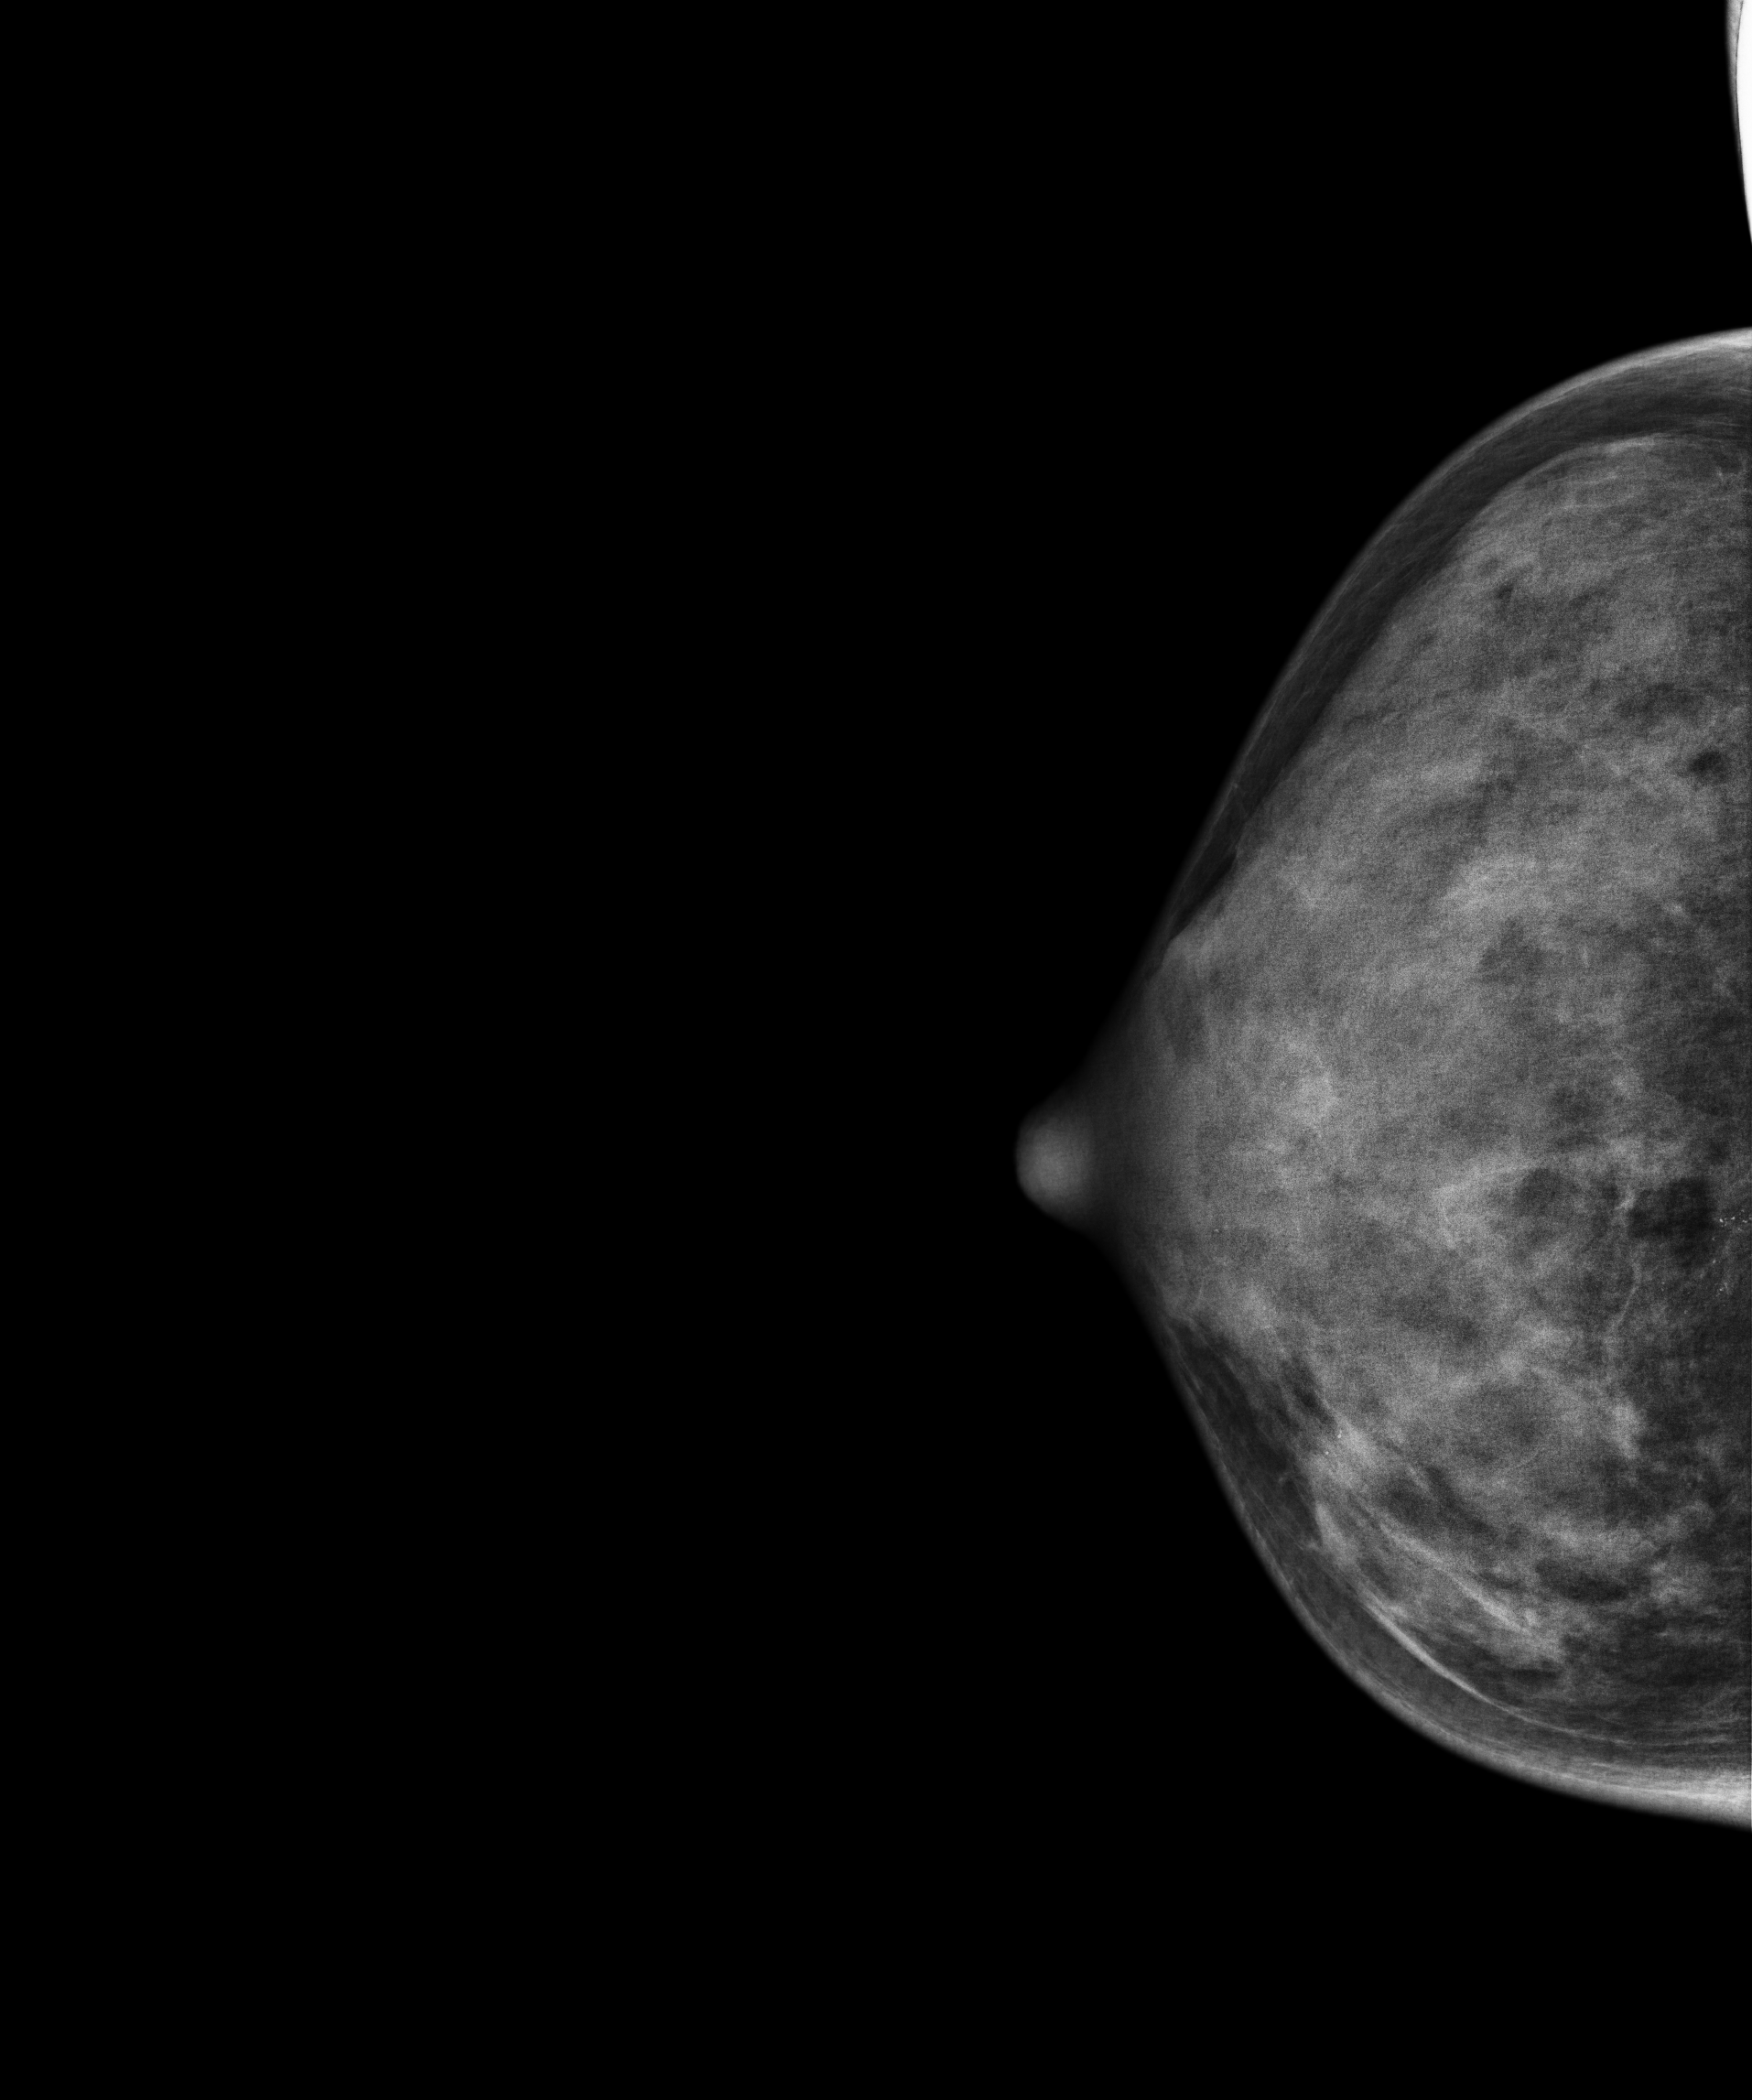
Mammogram — right cranio-caudal. Patient age 38.
This breast has a mass and calcifications, histologically confirmed malignant. Molecular subtype: luminal B.